Mammogram, left breast, MLO view. 45-year-old patient.
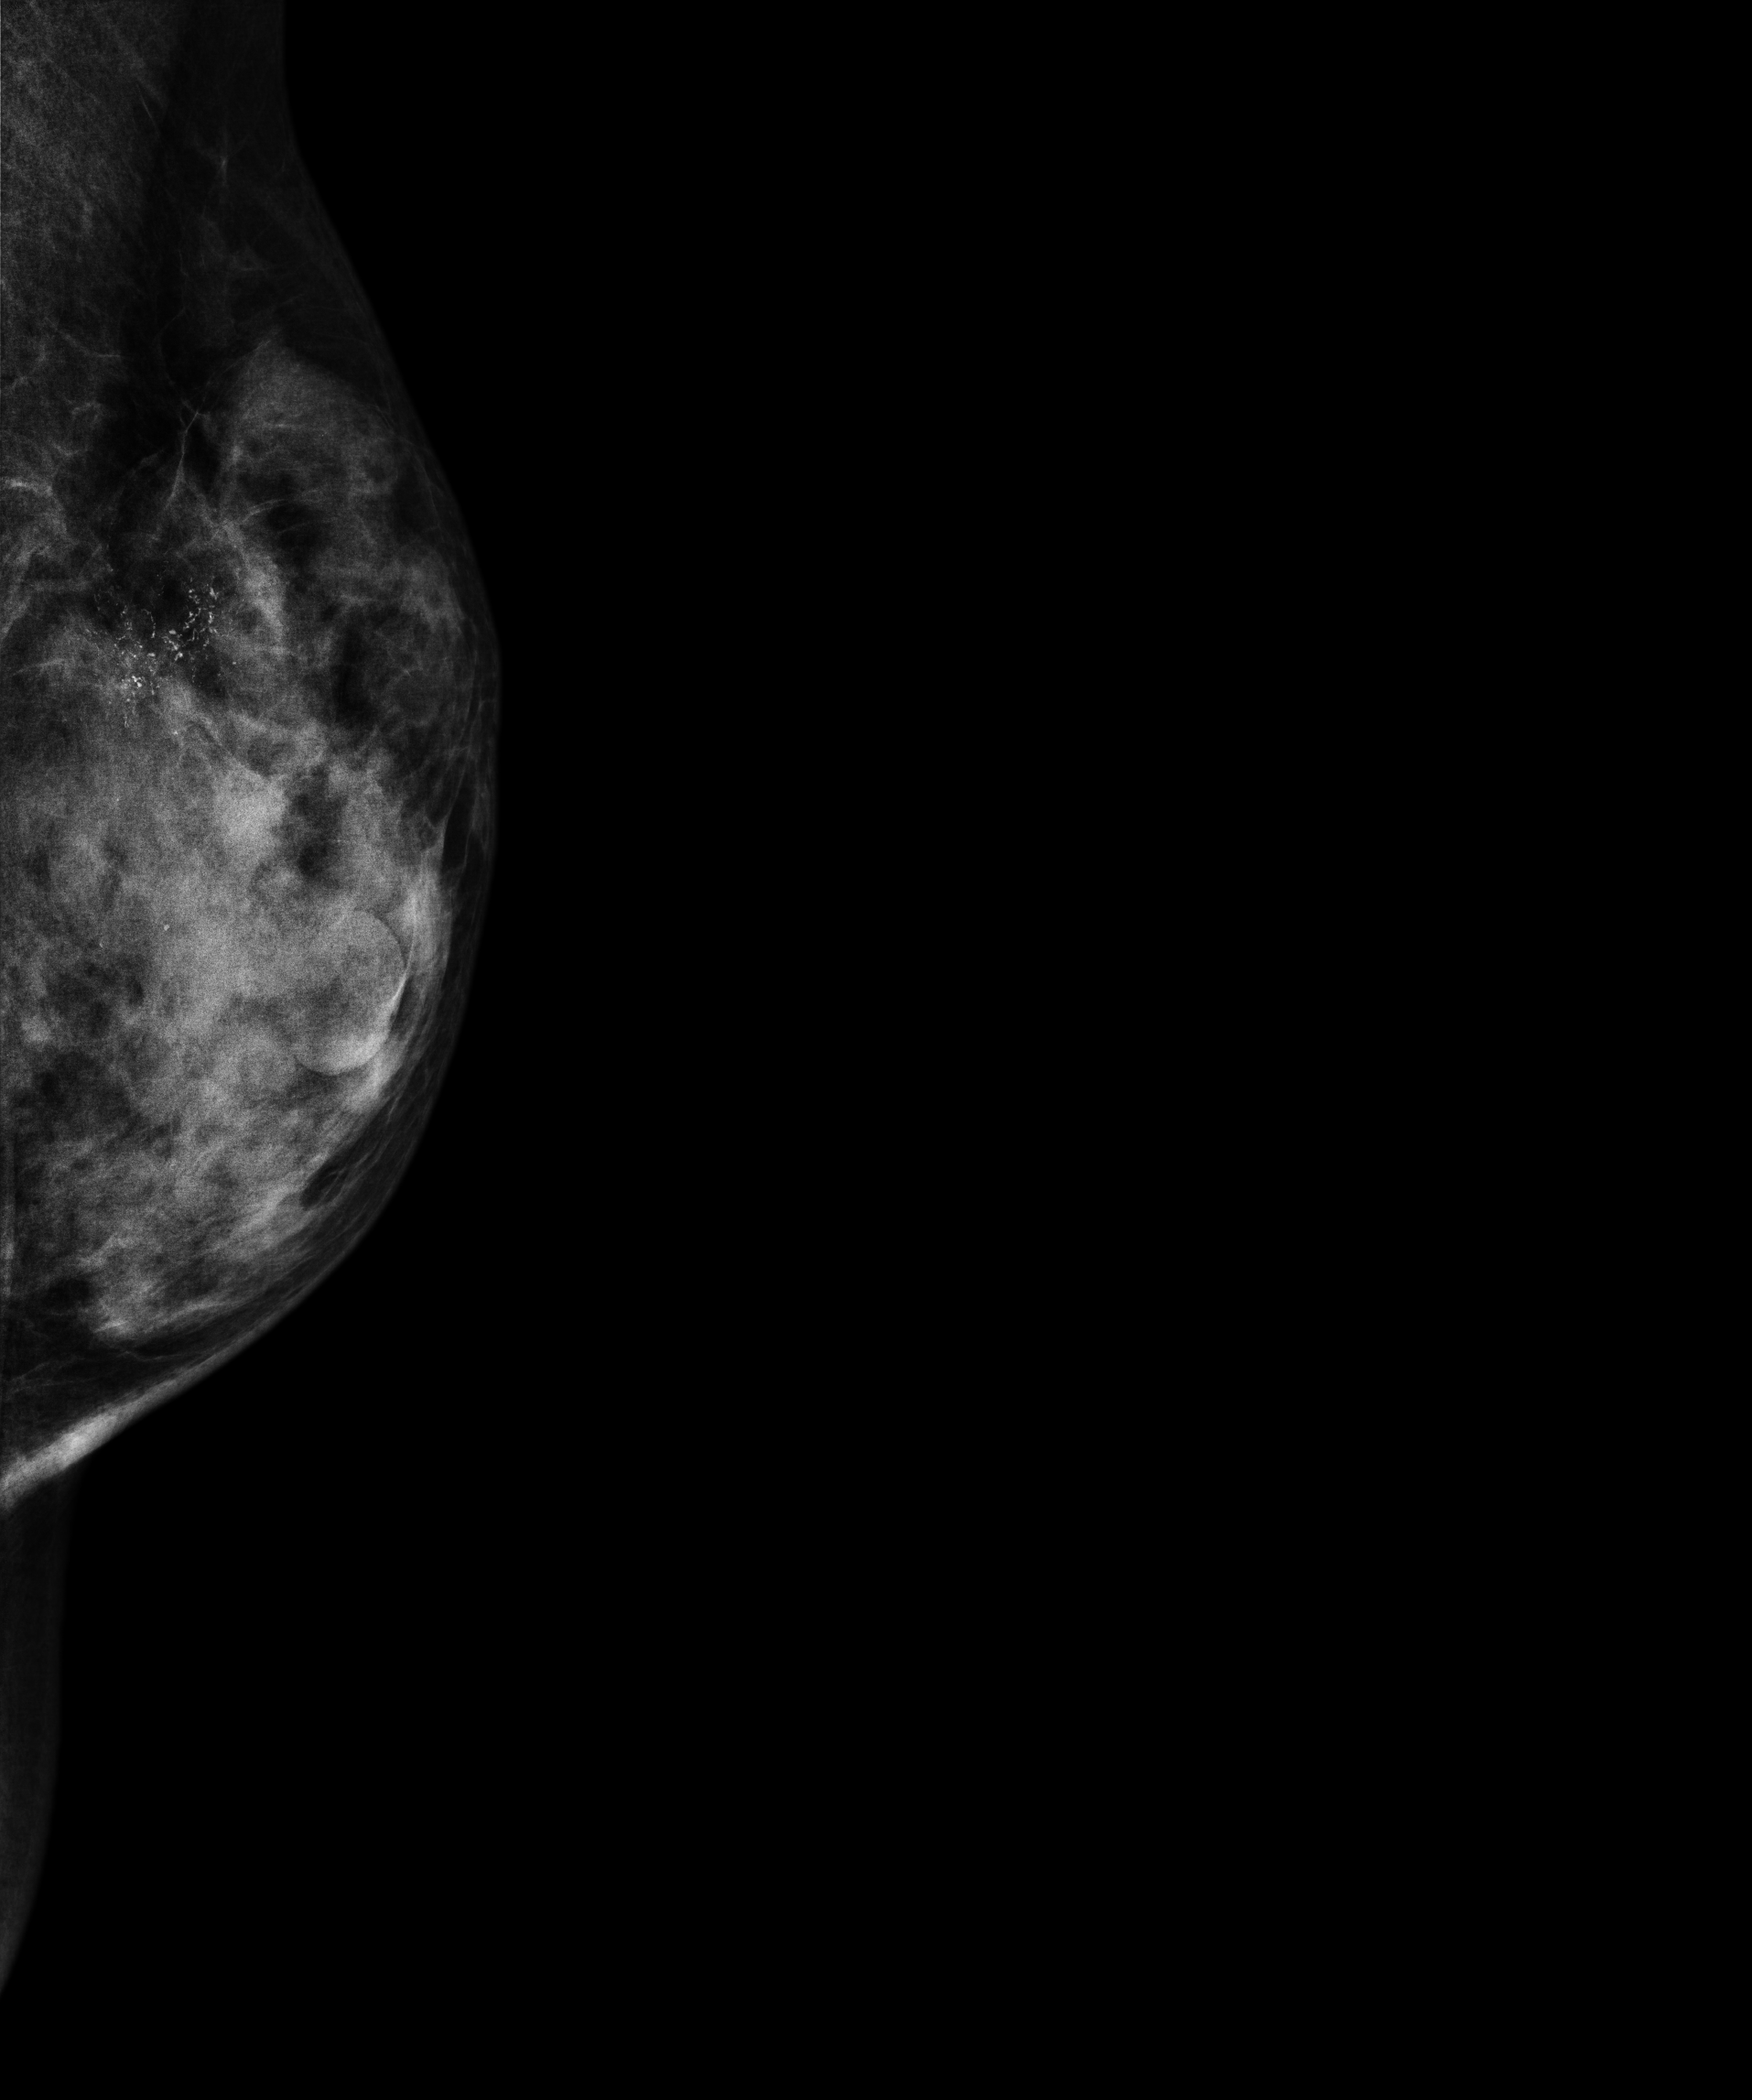
This breast has calcifications, biopsy-confirmed malignant. Molecular subtype: luminal A.